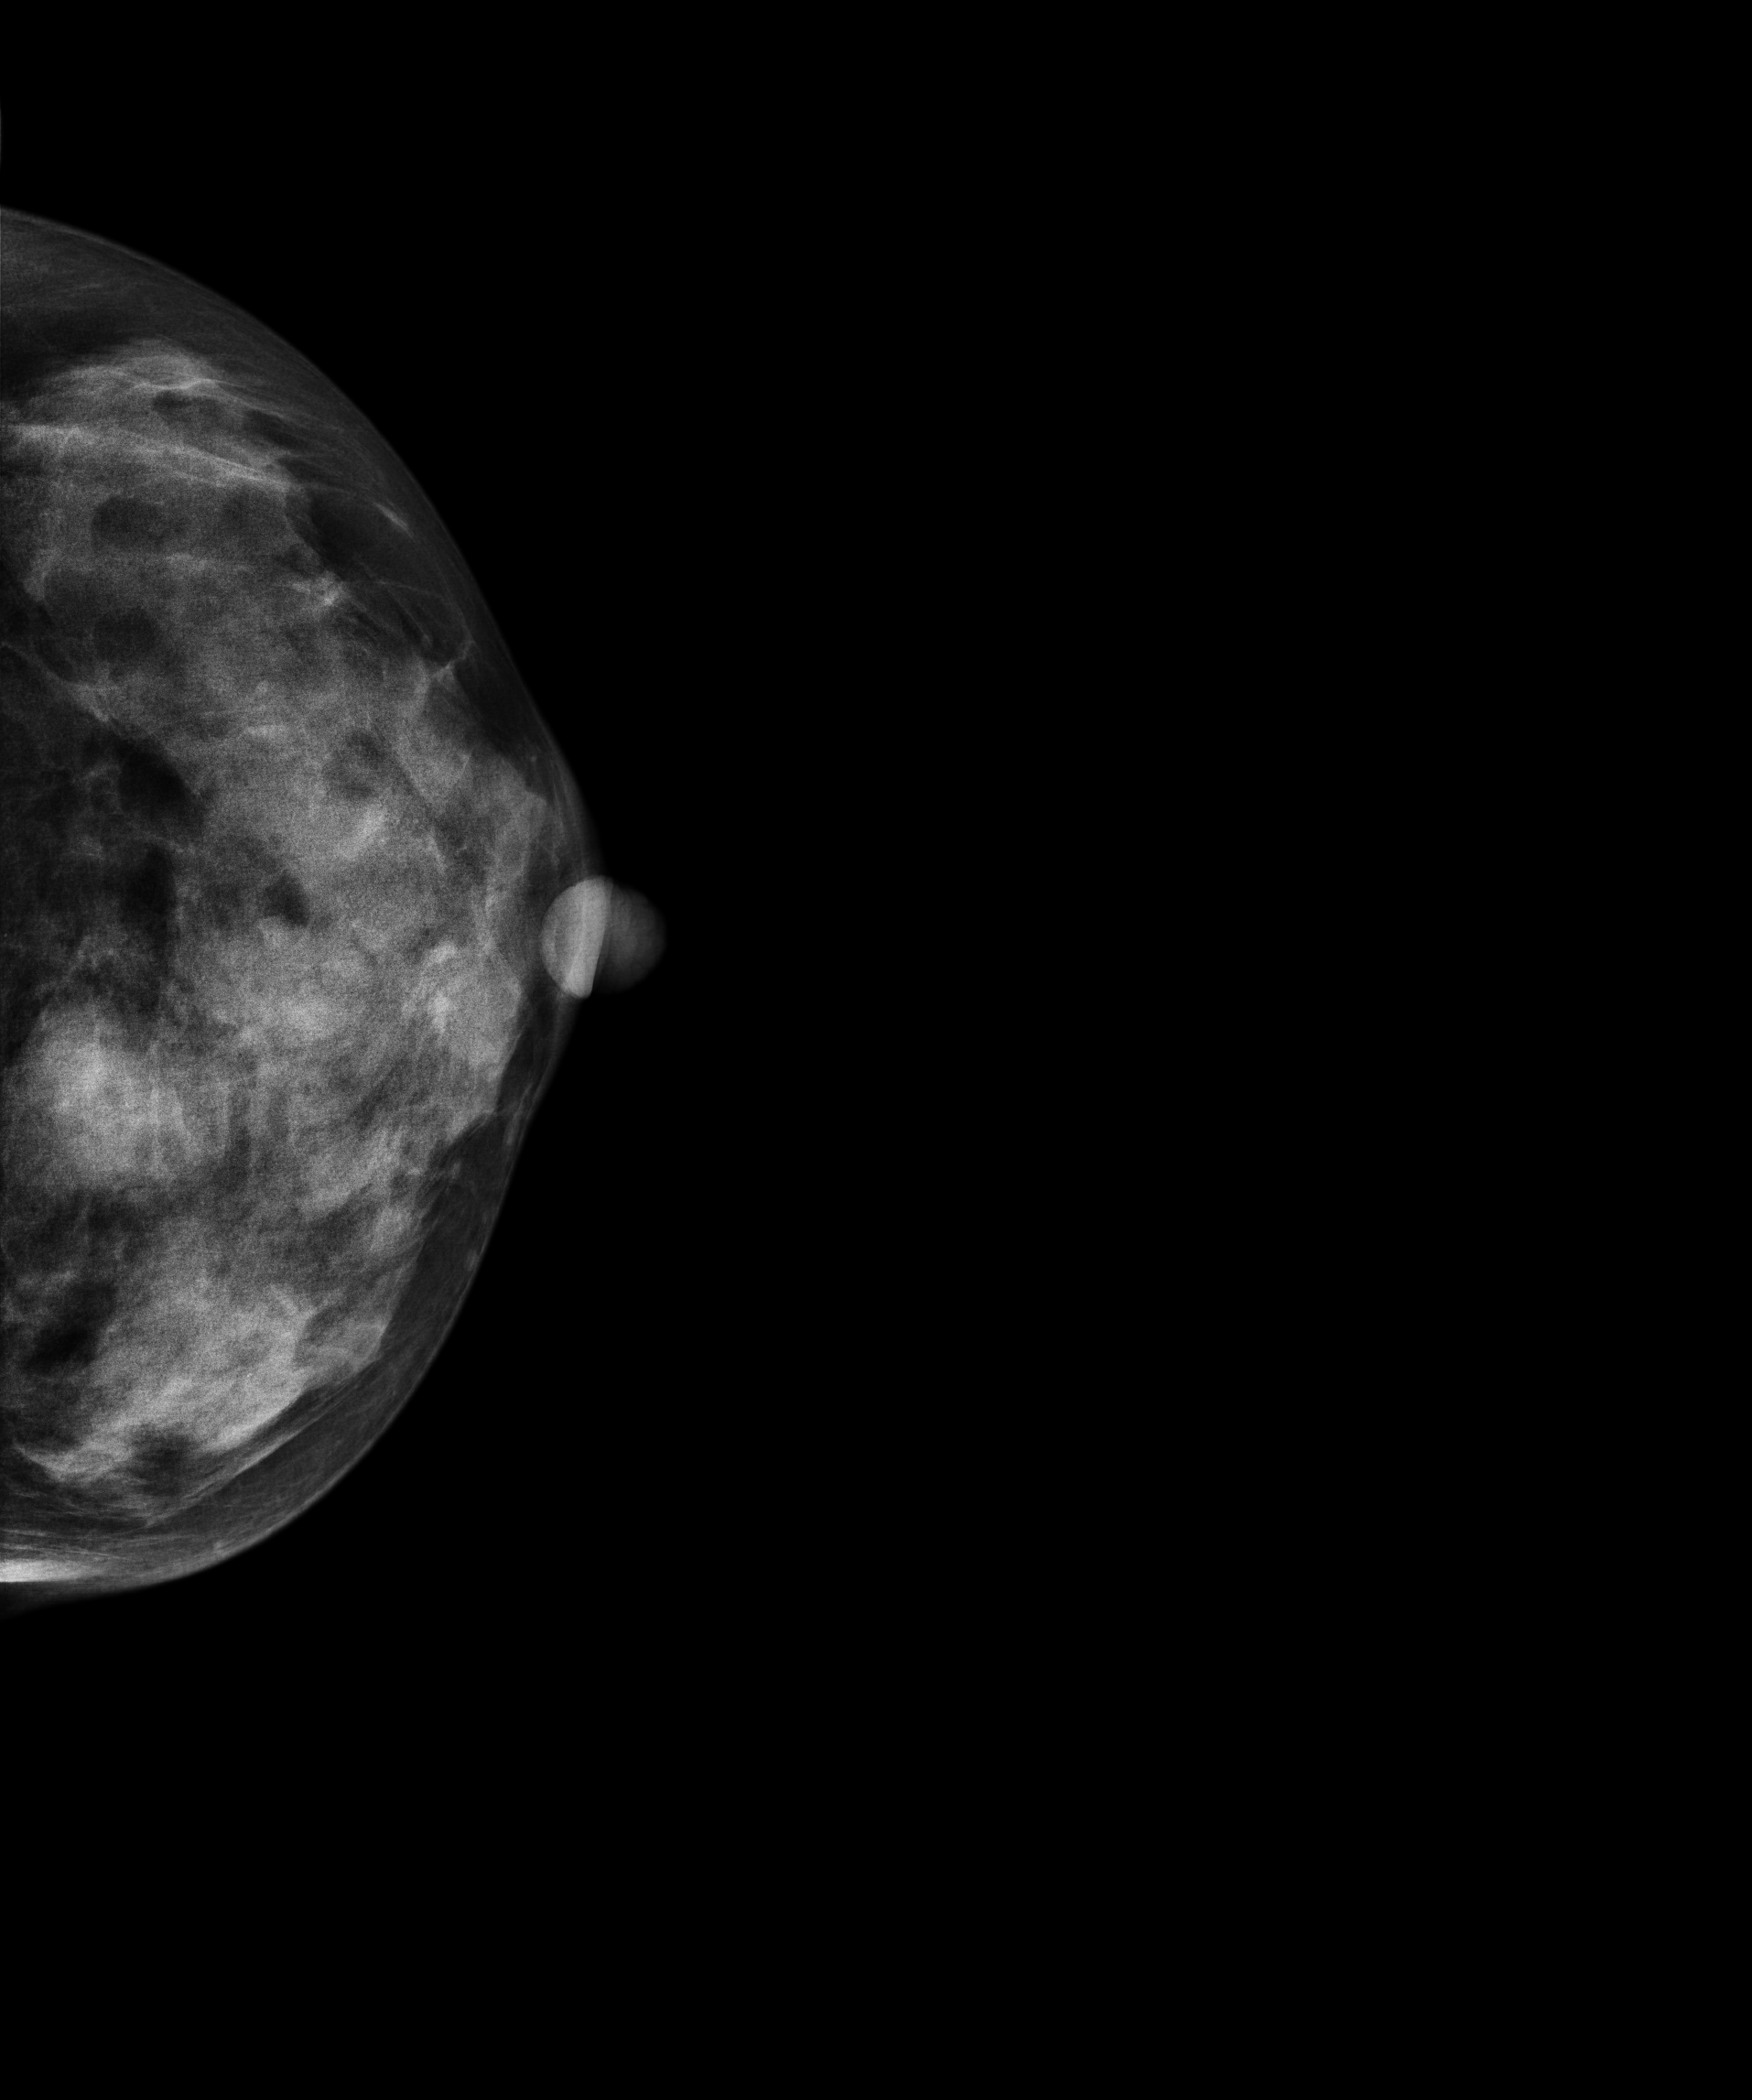
Left-breast mammogram, cranio-caudal. 52-year-old patient.
This breast has a mass, pathology-confirmed malignant.